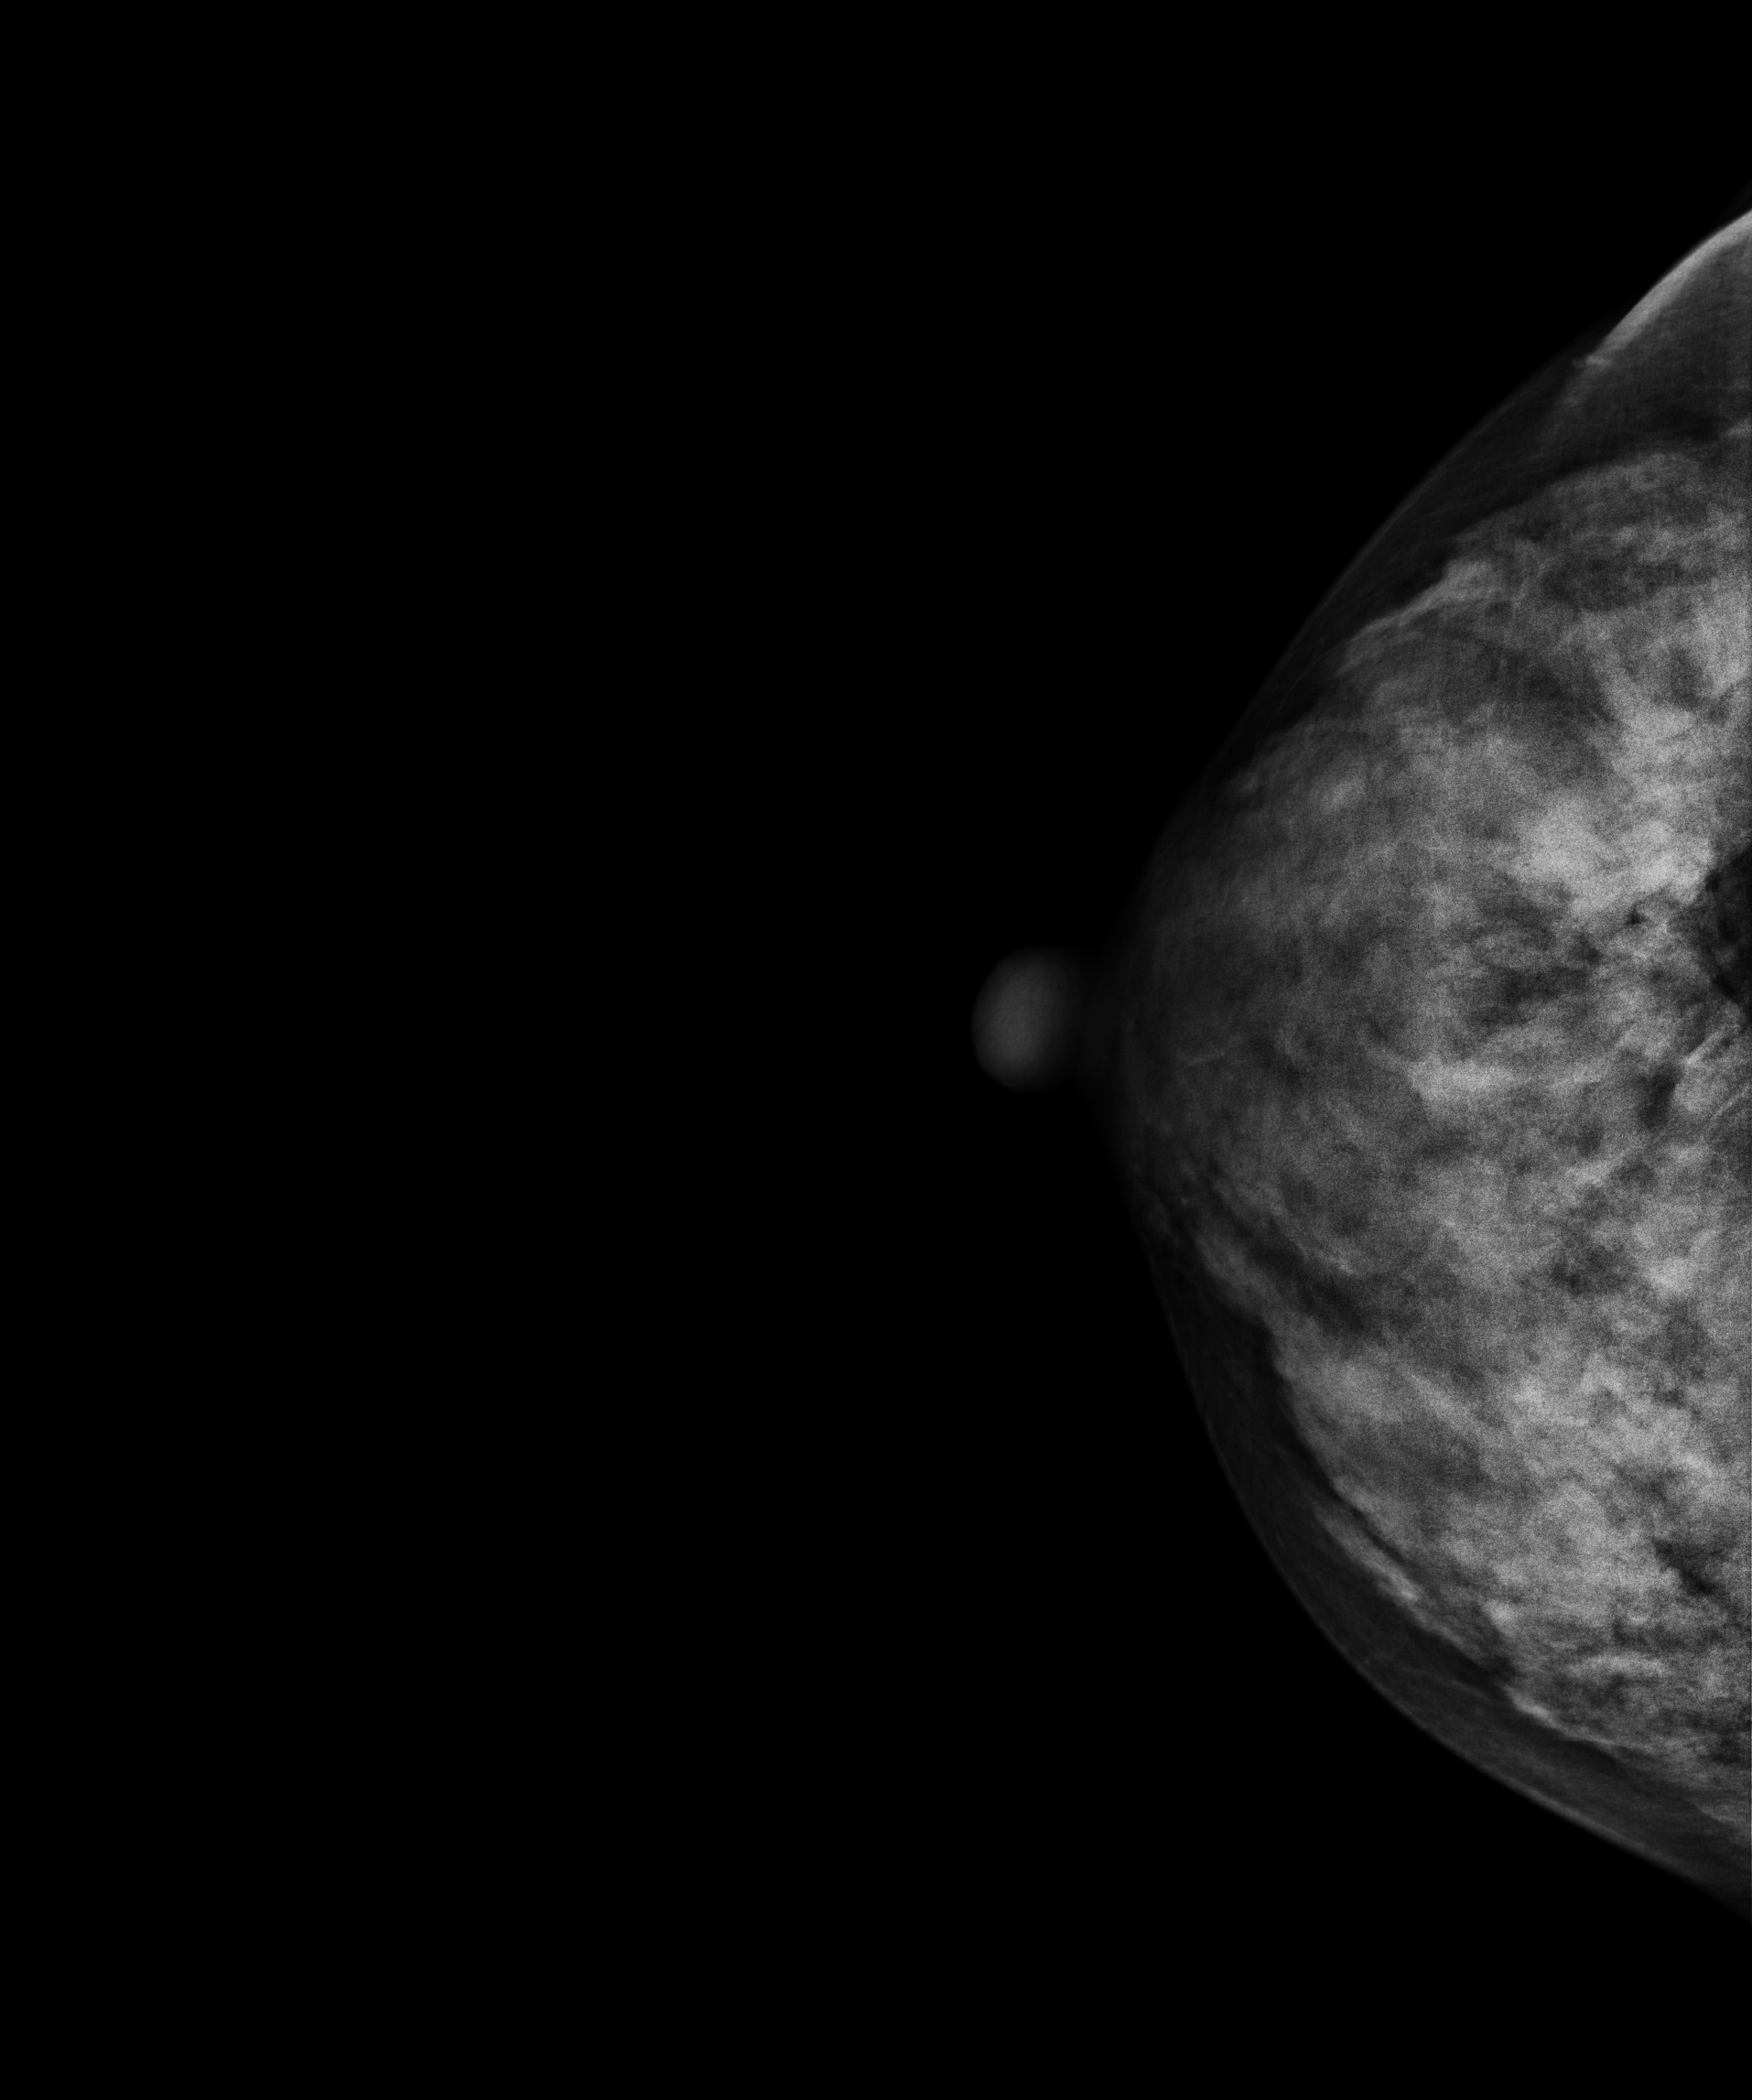
Digital mammography. Right breast, CC projection. 28-year-old patient.
Contralateral breast — no documented abnormality on this side.